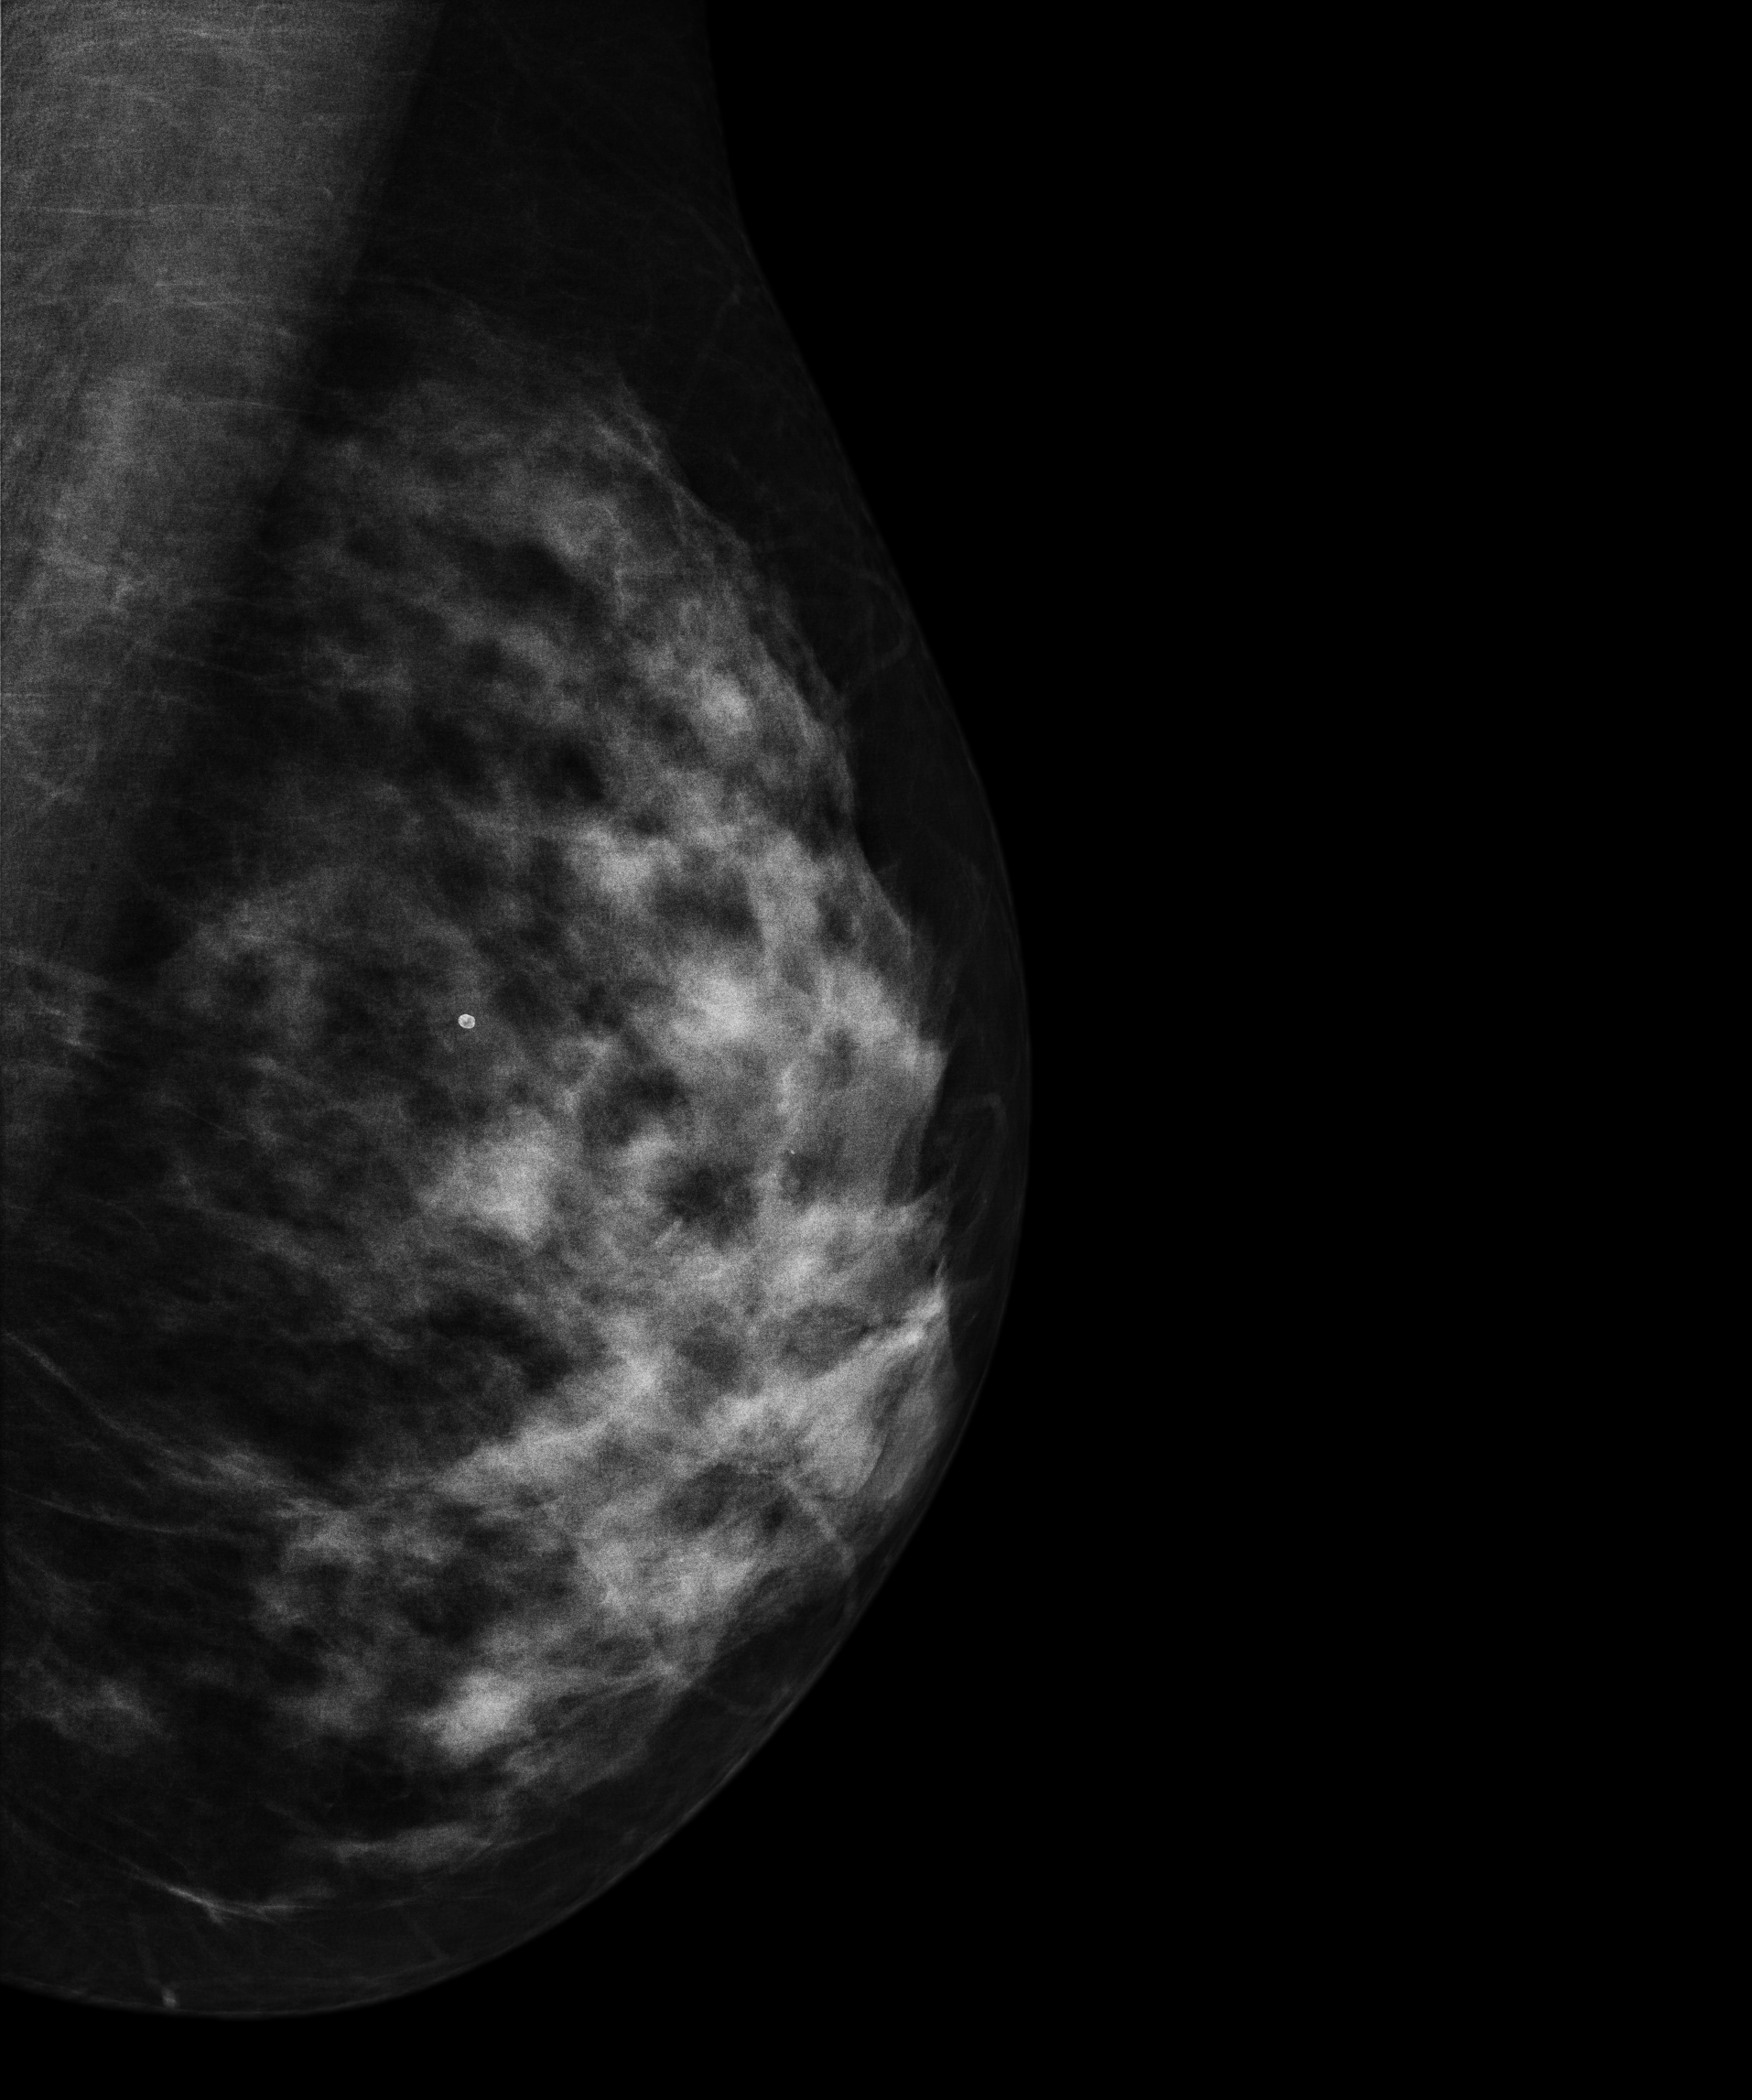
Digital mammography. Left breast, MLO projection. 49 y/o patient.
Contralateral breast — no documented abnormality on this side.